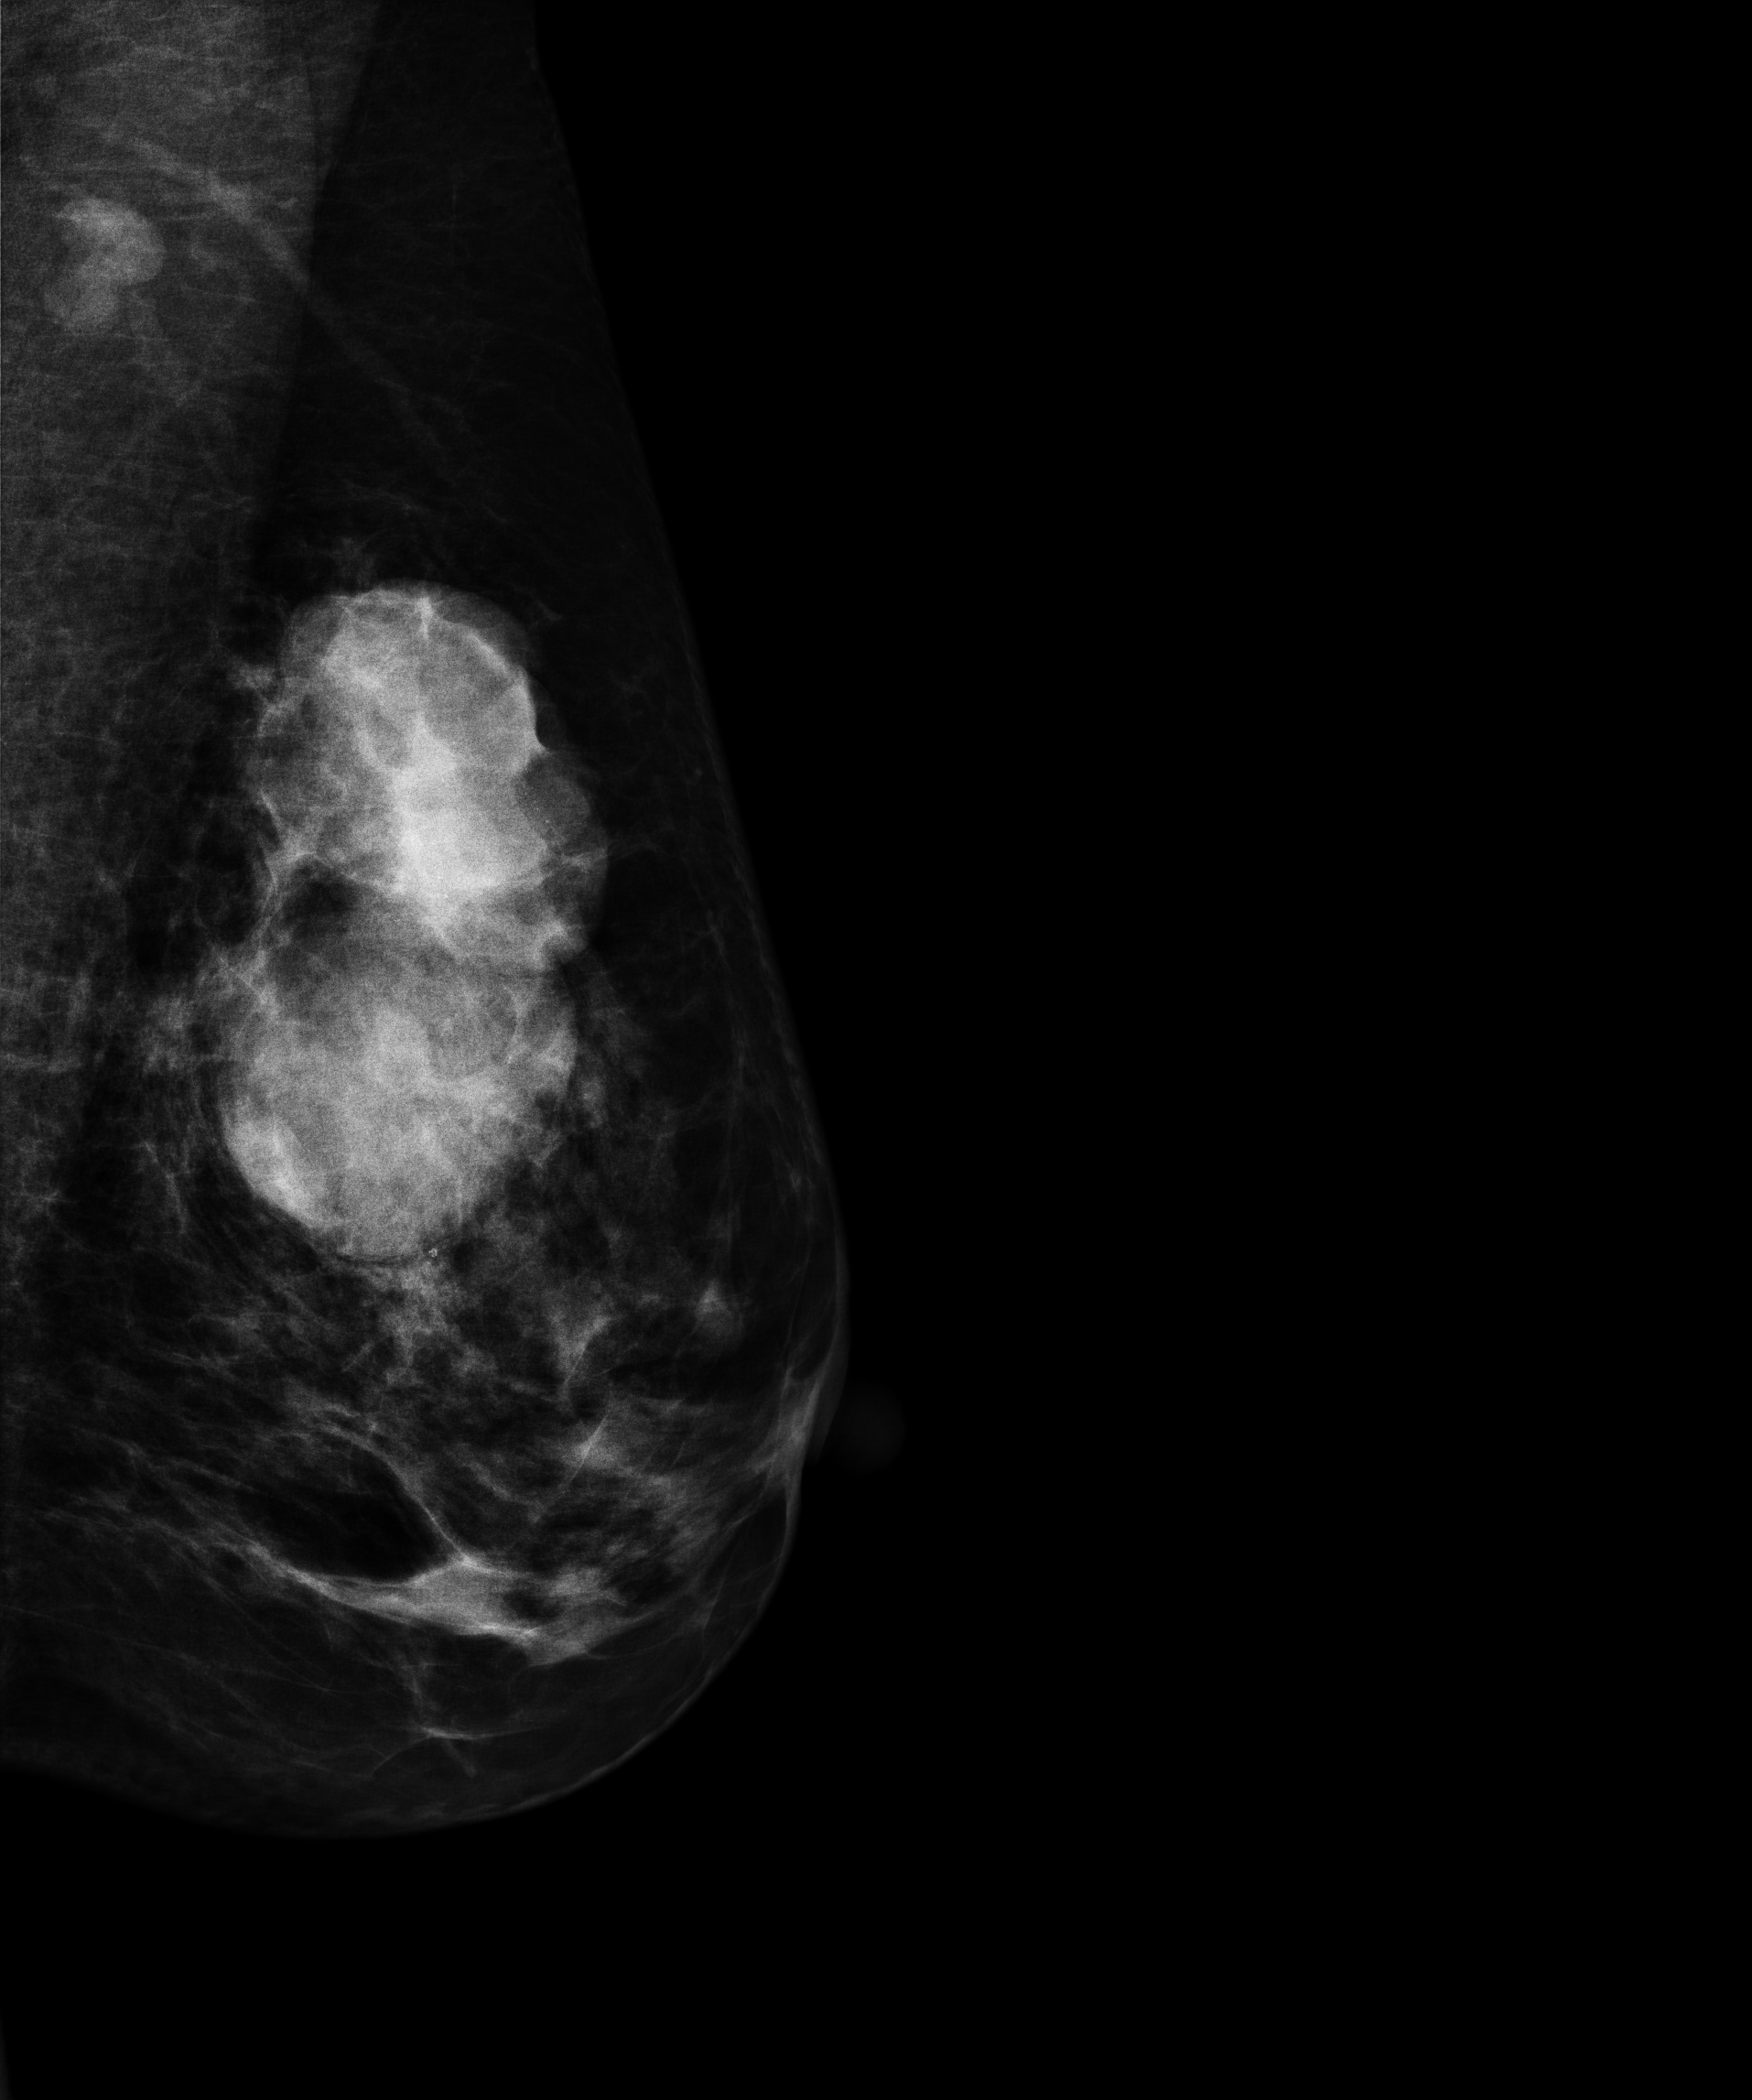
Digital mammography. Left breast, medio-lateral oblique projection. 48 y/o patient.
This breast has a mass, biopsy-proven malignant. Molecular subtype: luminal B.